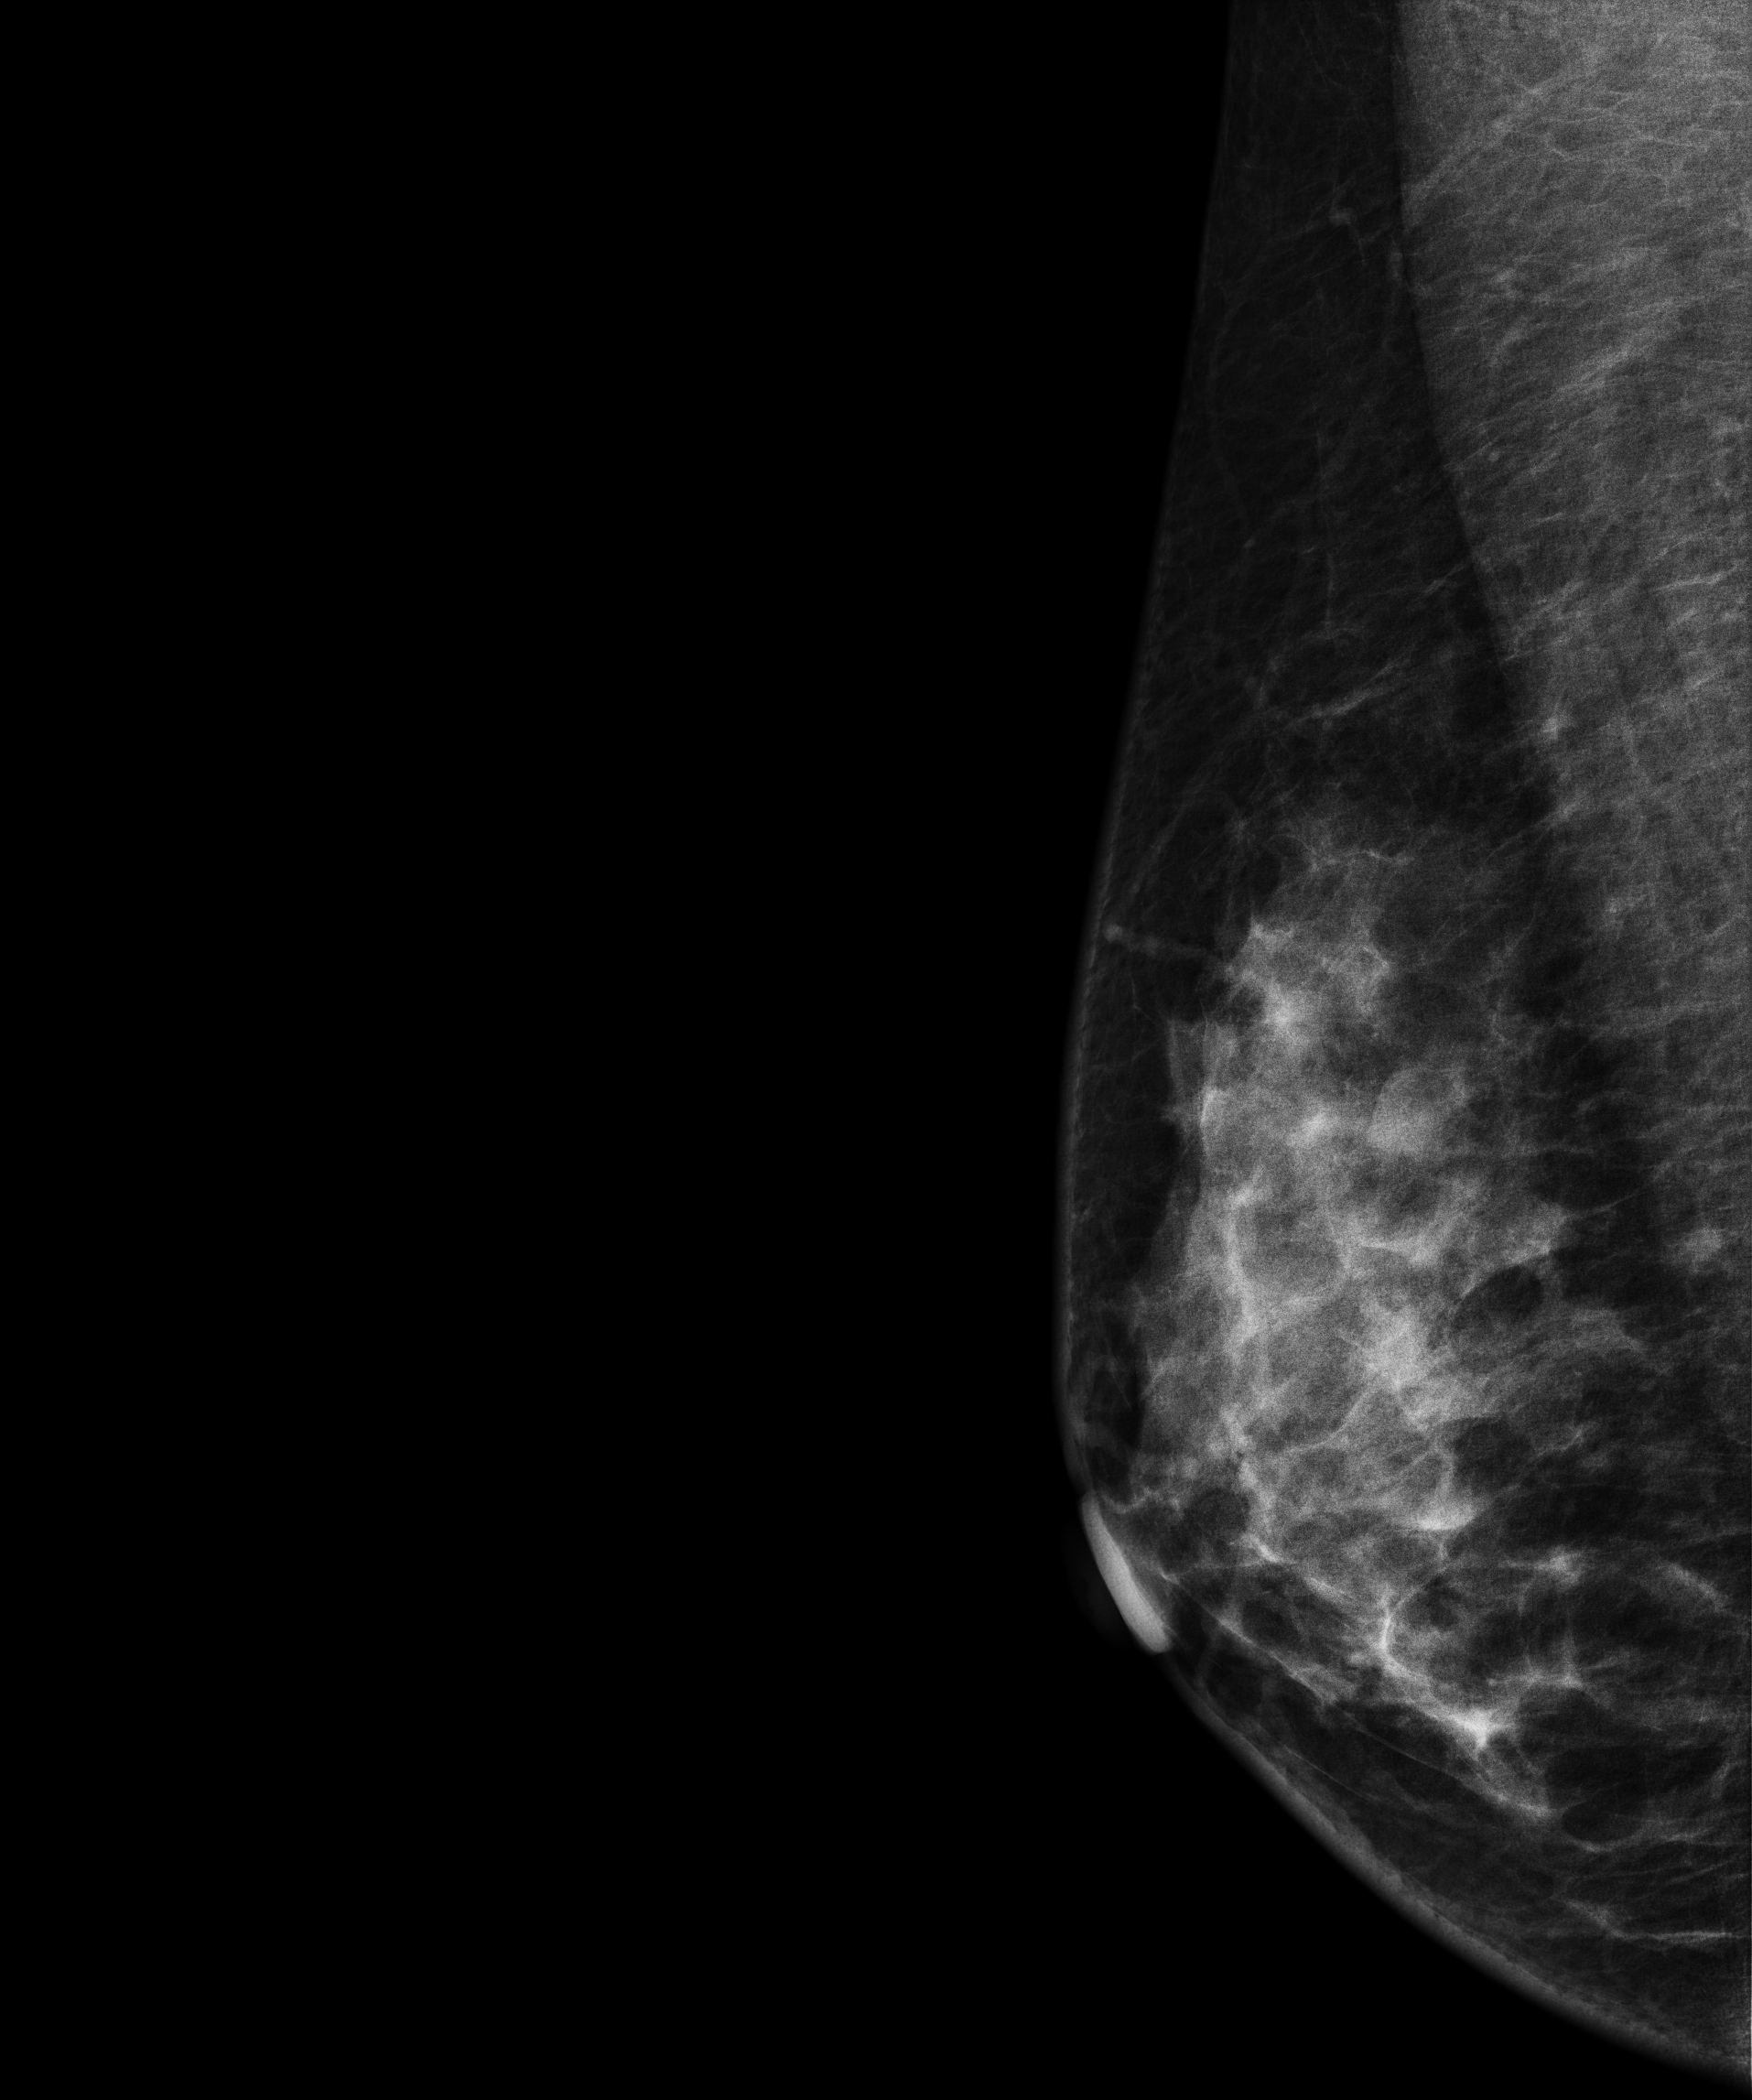
Right-breast mammogram, MLO. 48-year-old patient.
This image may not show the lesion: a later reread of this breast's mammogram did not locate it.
This breast has a mass, biopsy-confirmed benign.